Cranio-caudal mammogram of the left breast. 48-year-old patient.
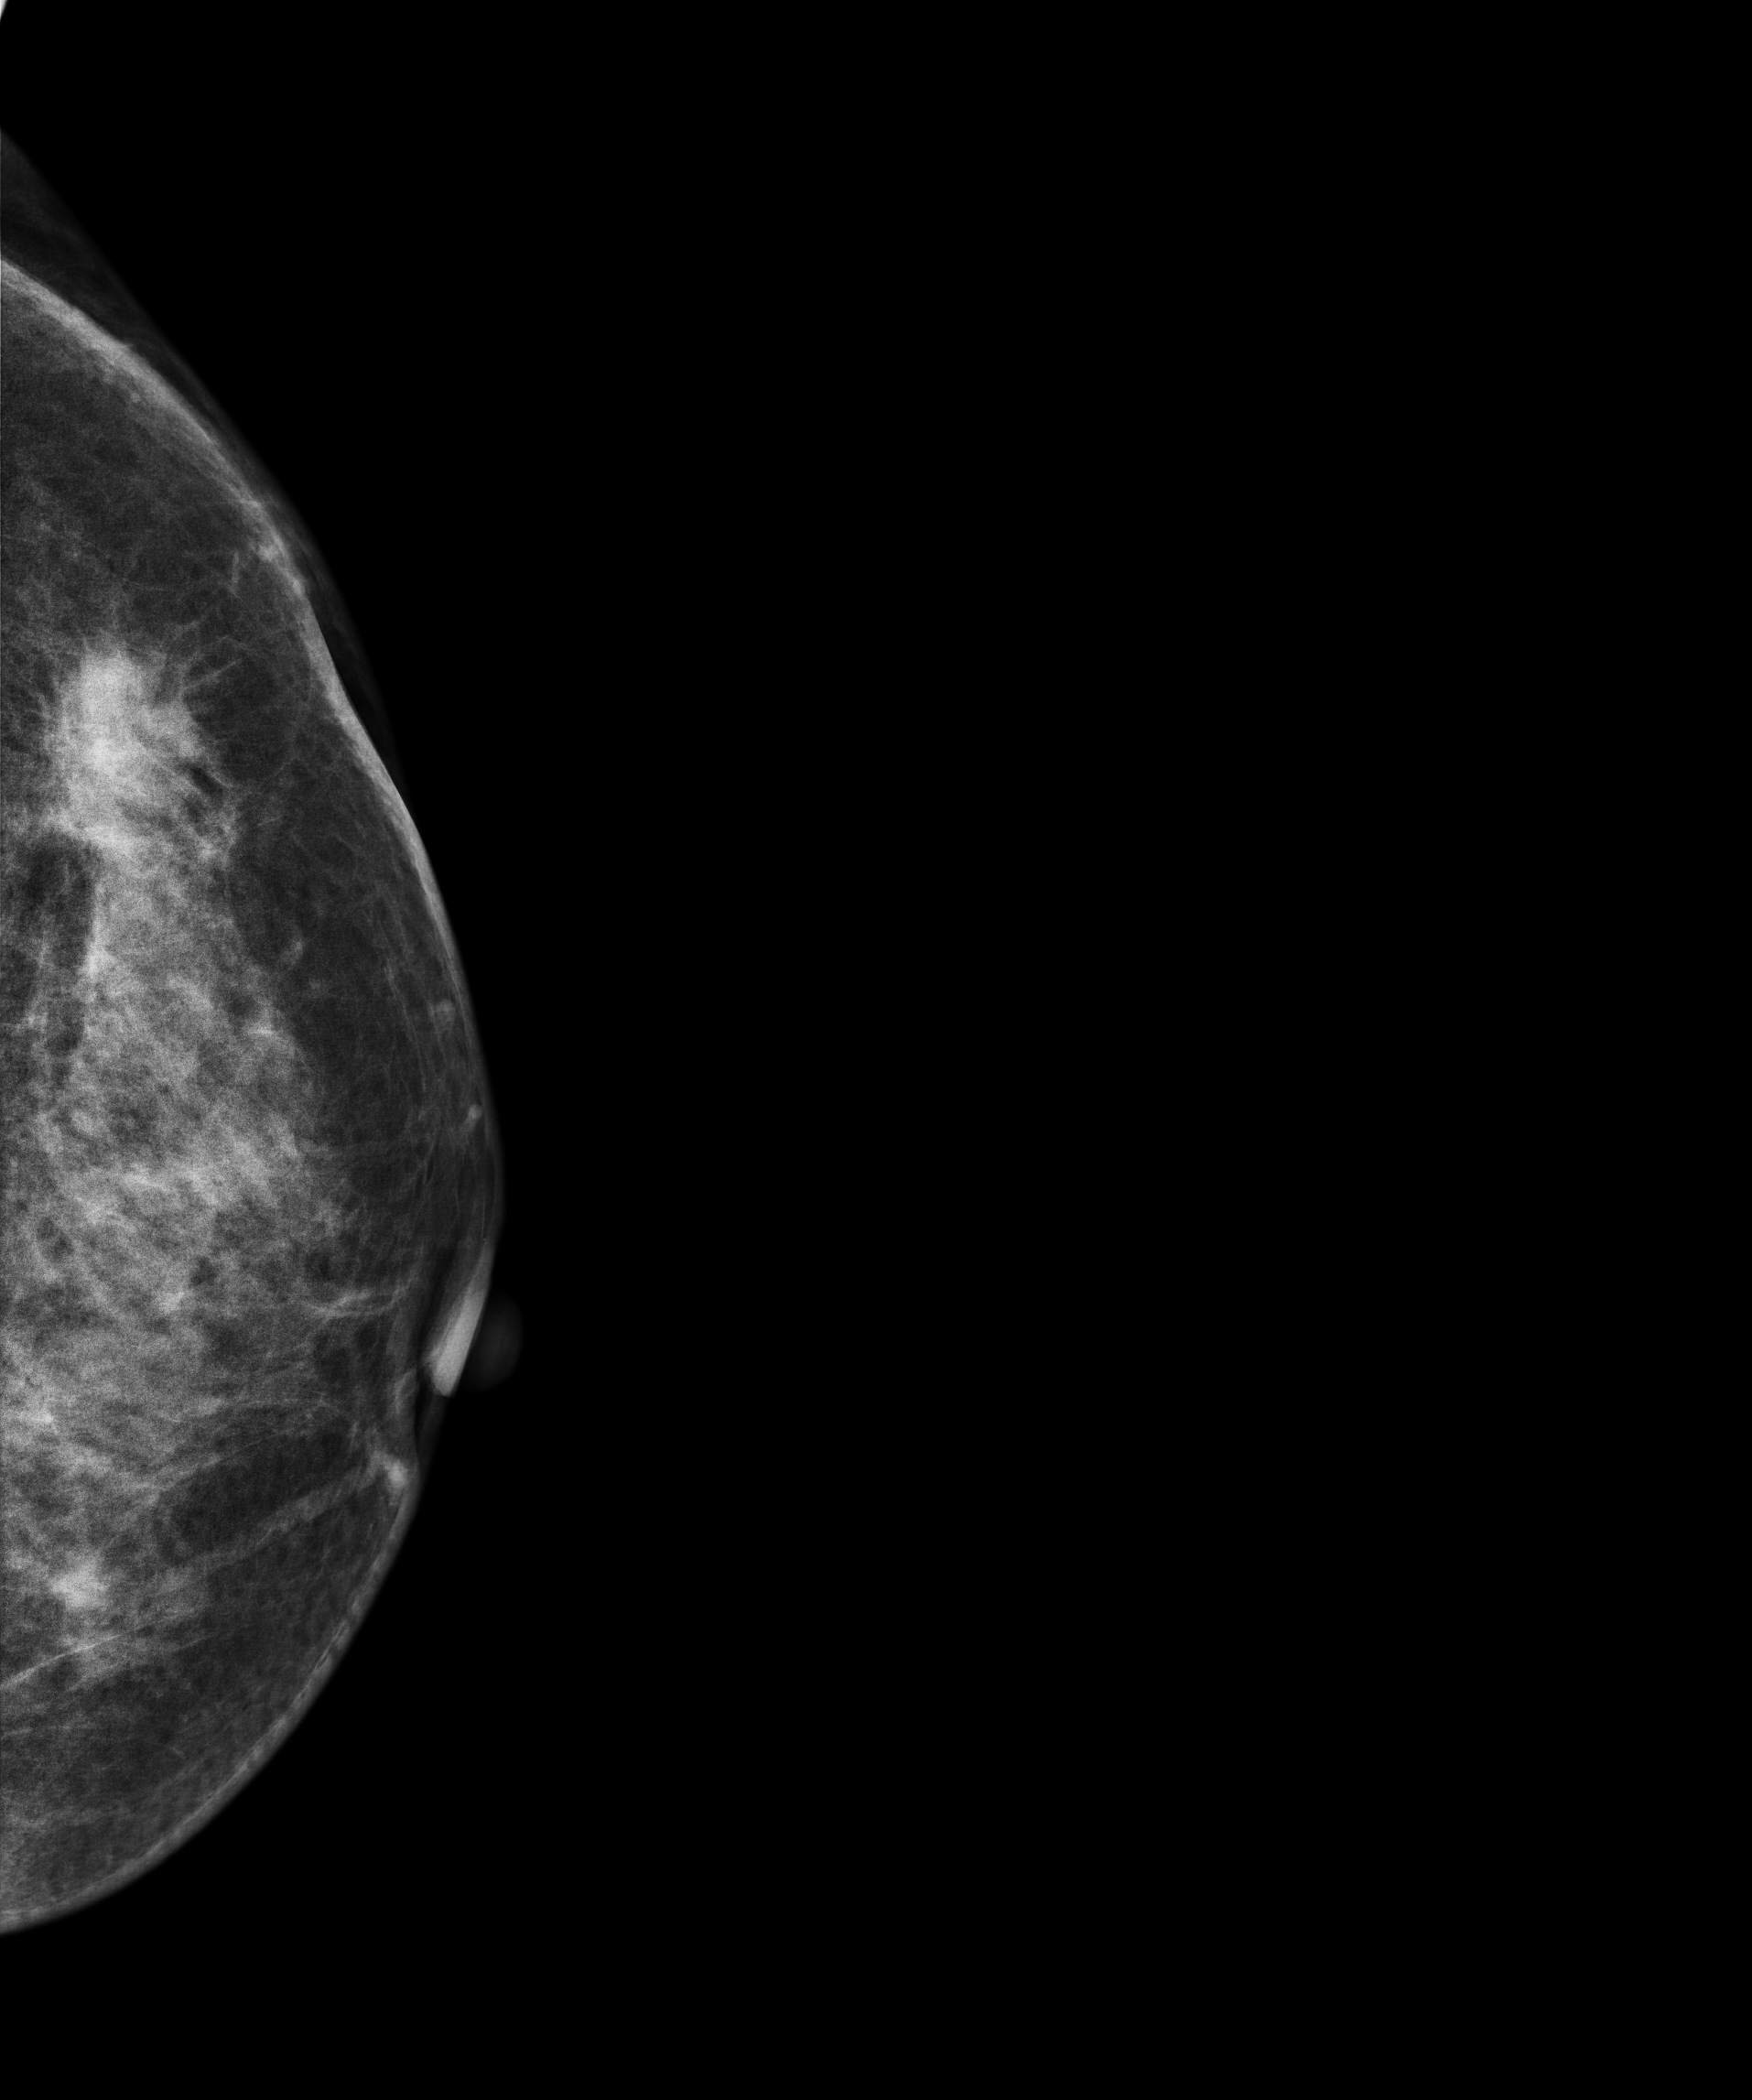
This breast has a mass, histologically confirmed malignant. Molecular subtype: luminal B.